Mammogram, right breast, CC view. 53 y/o patient.
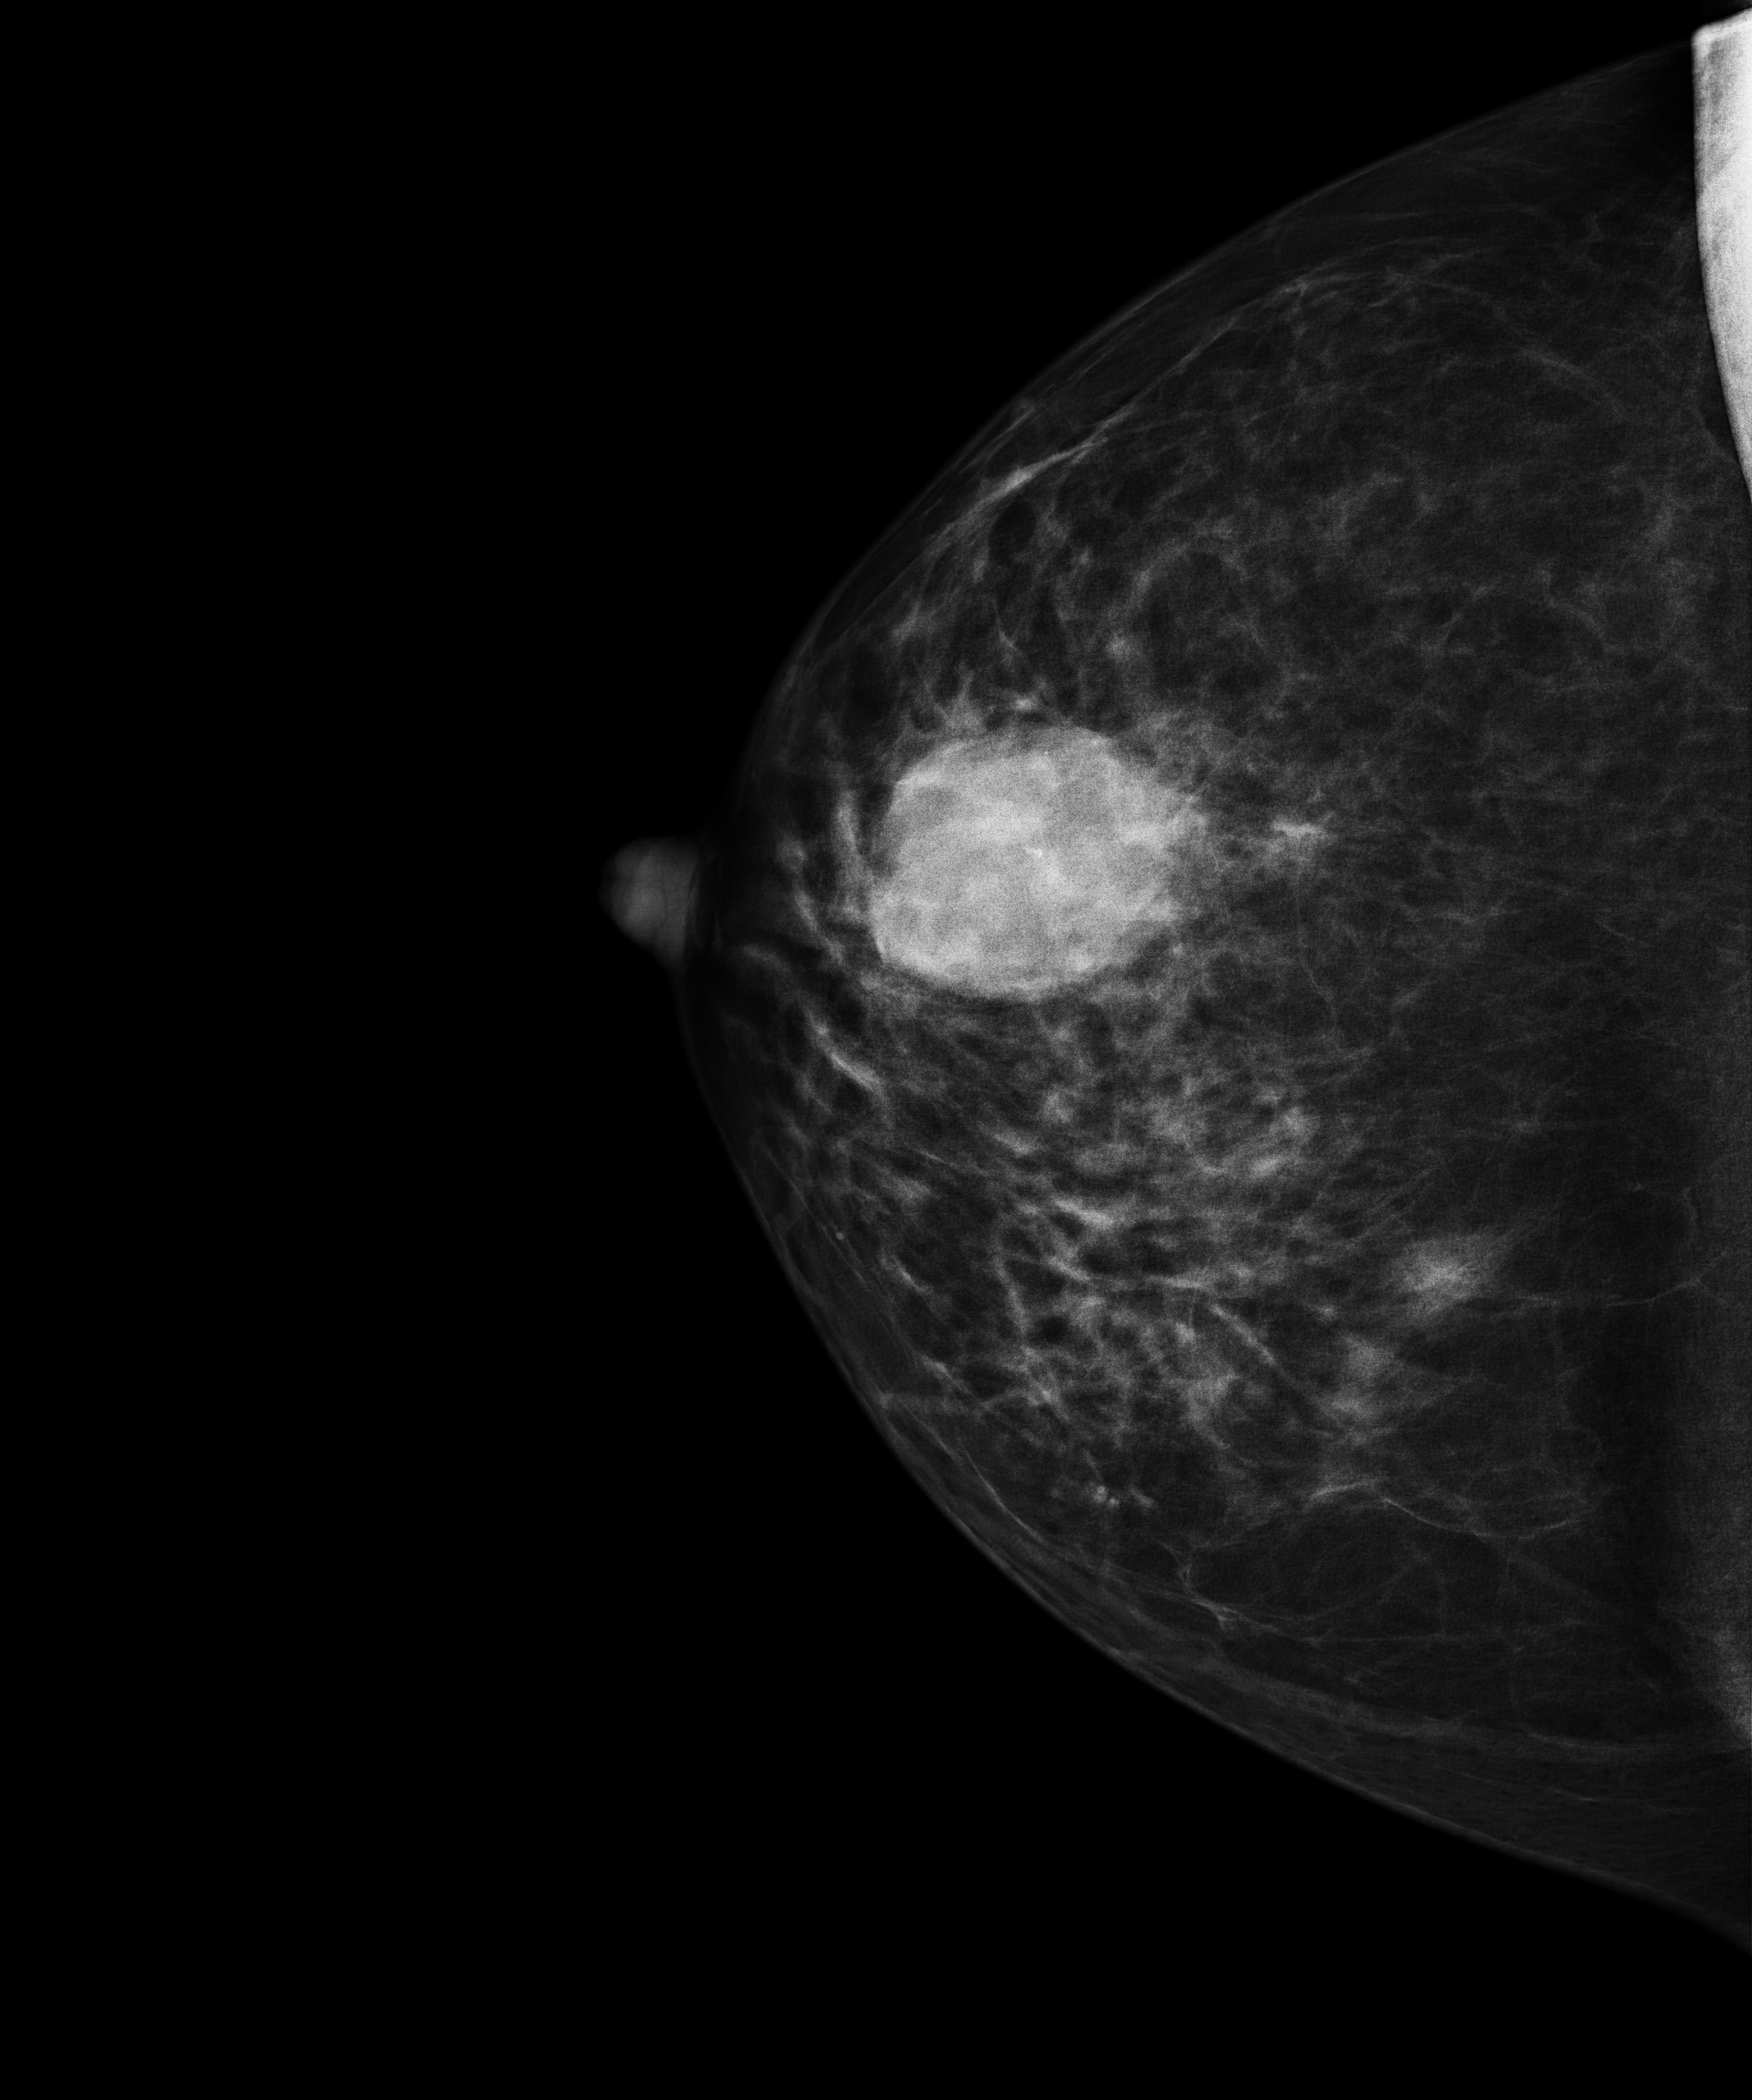
This breast has a mass, biopsy-confirmed malignant.